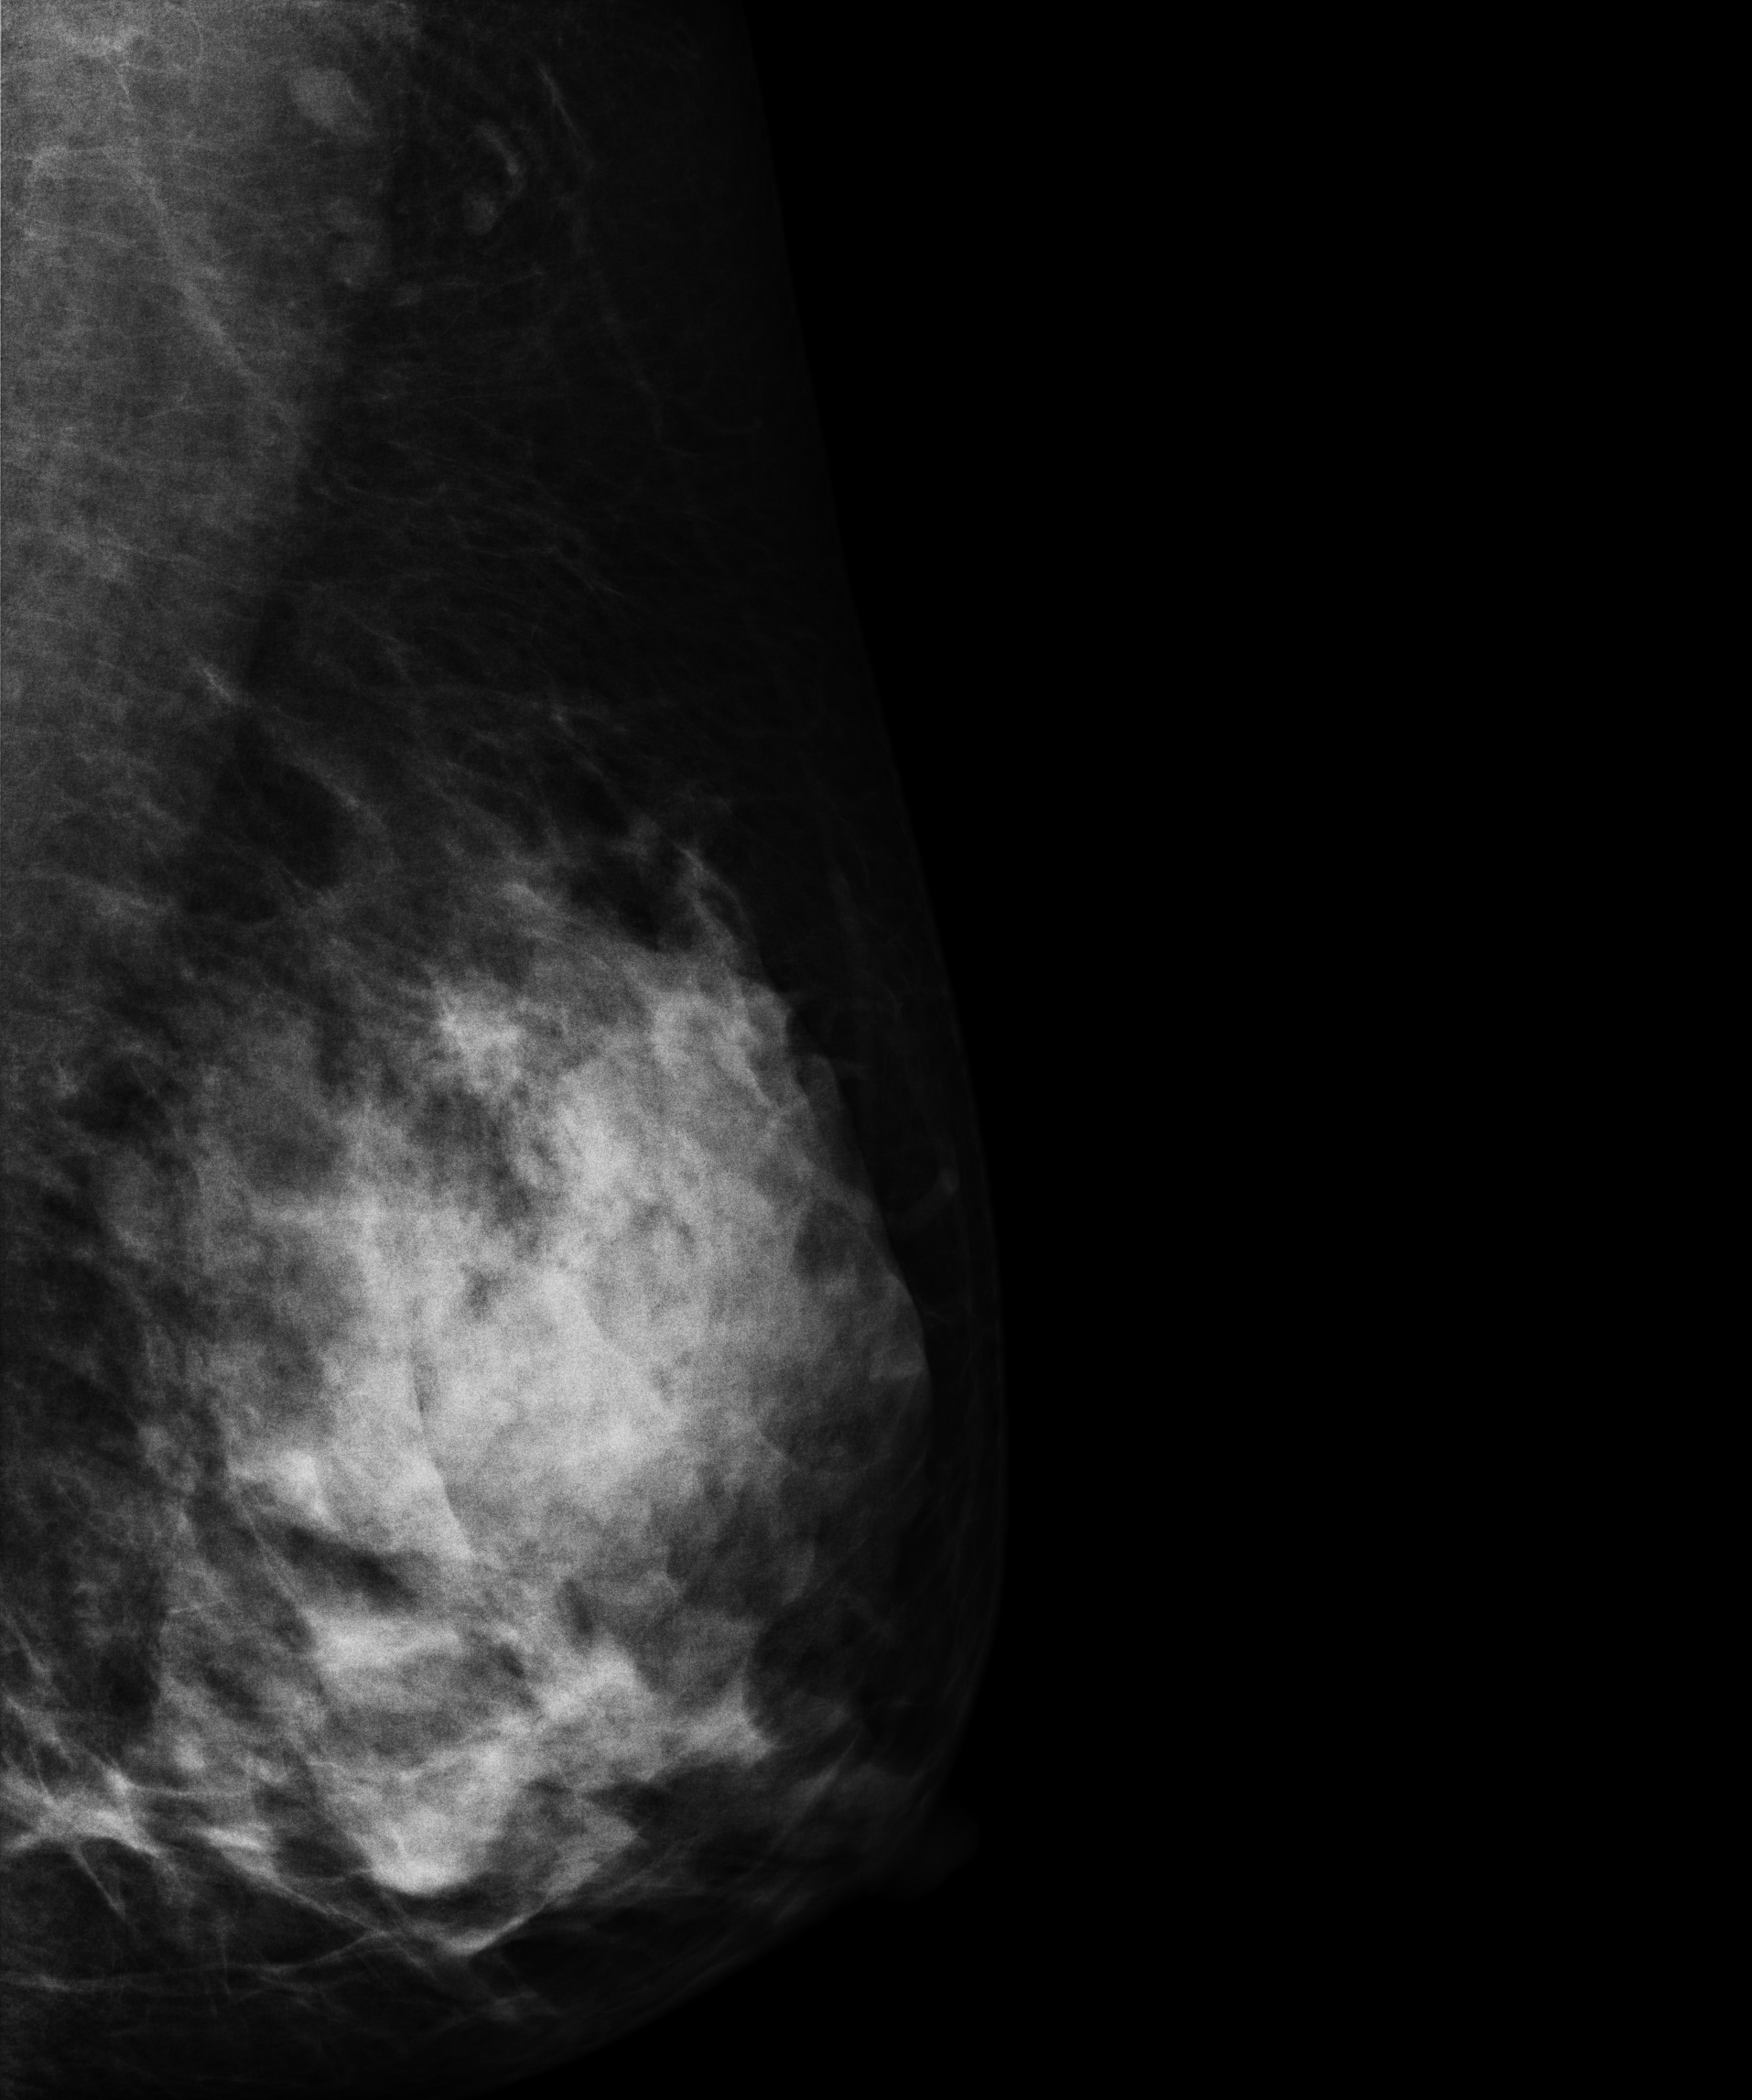
Left-breast mammogram, medio-lateral oblique. Patient age 41.
Contralateral breast — no documented abnormality on this side.